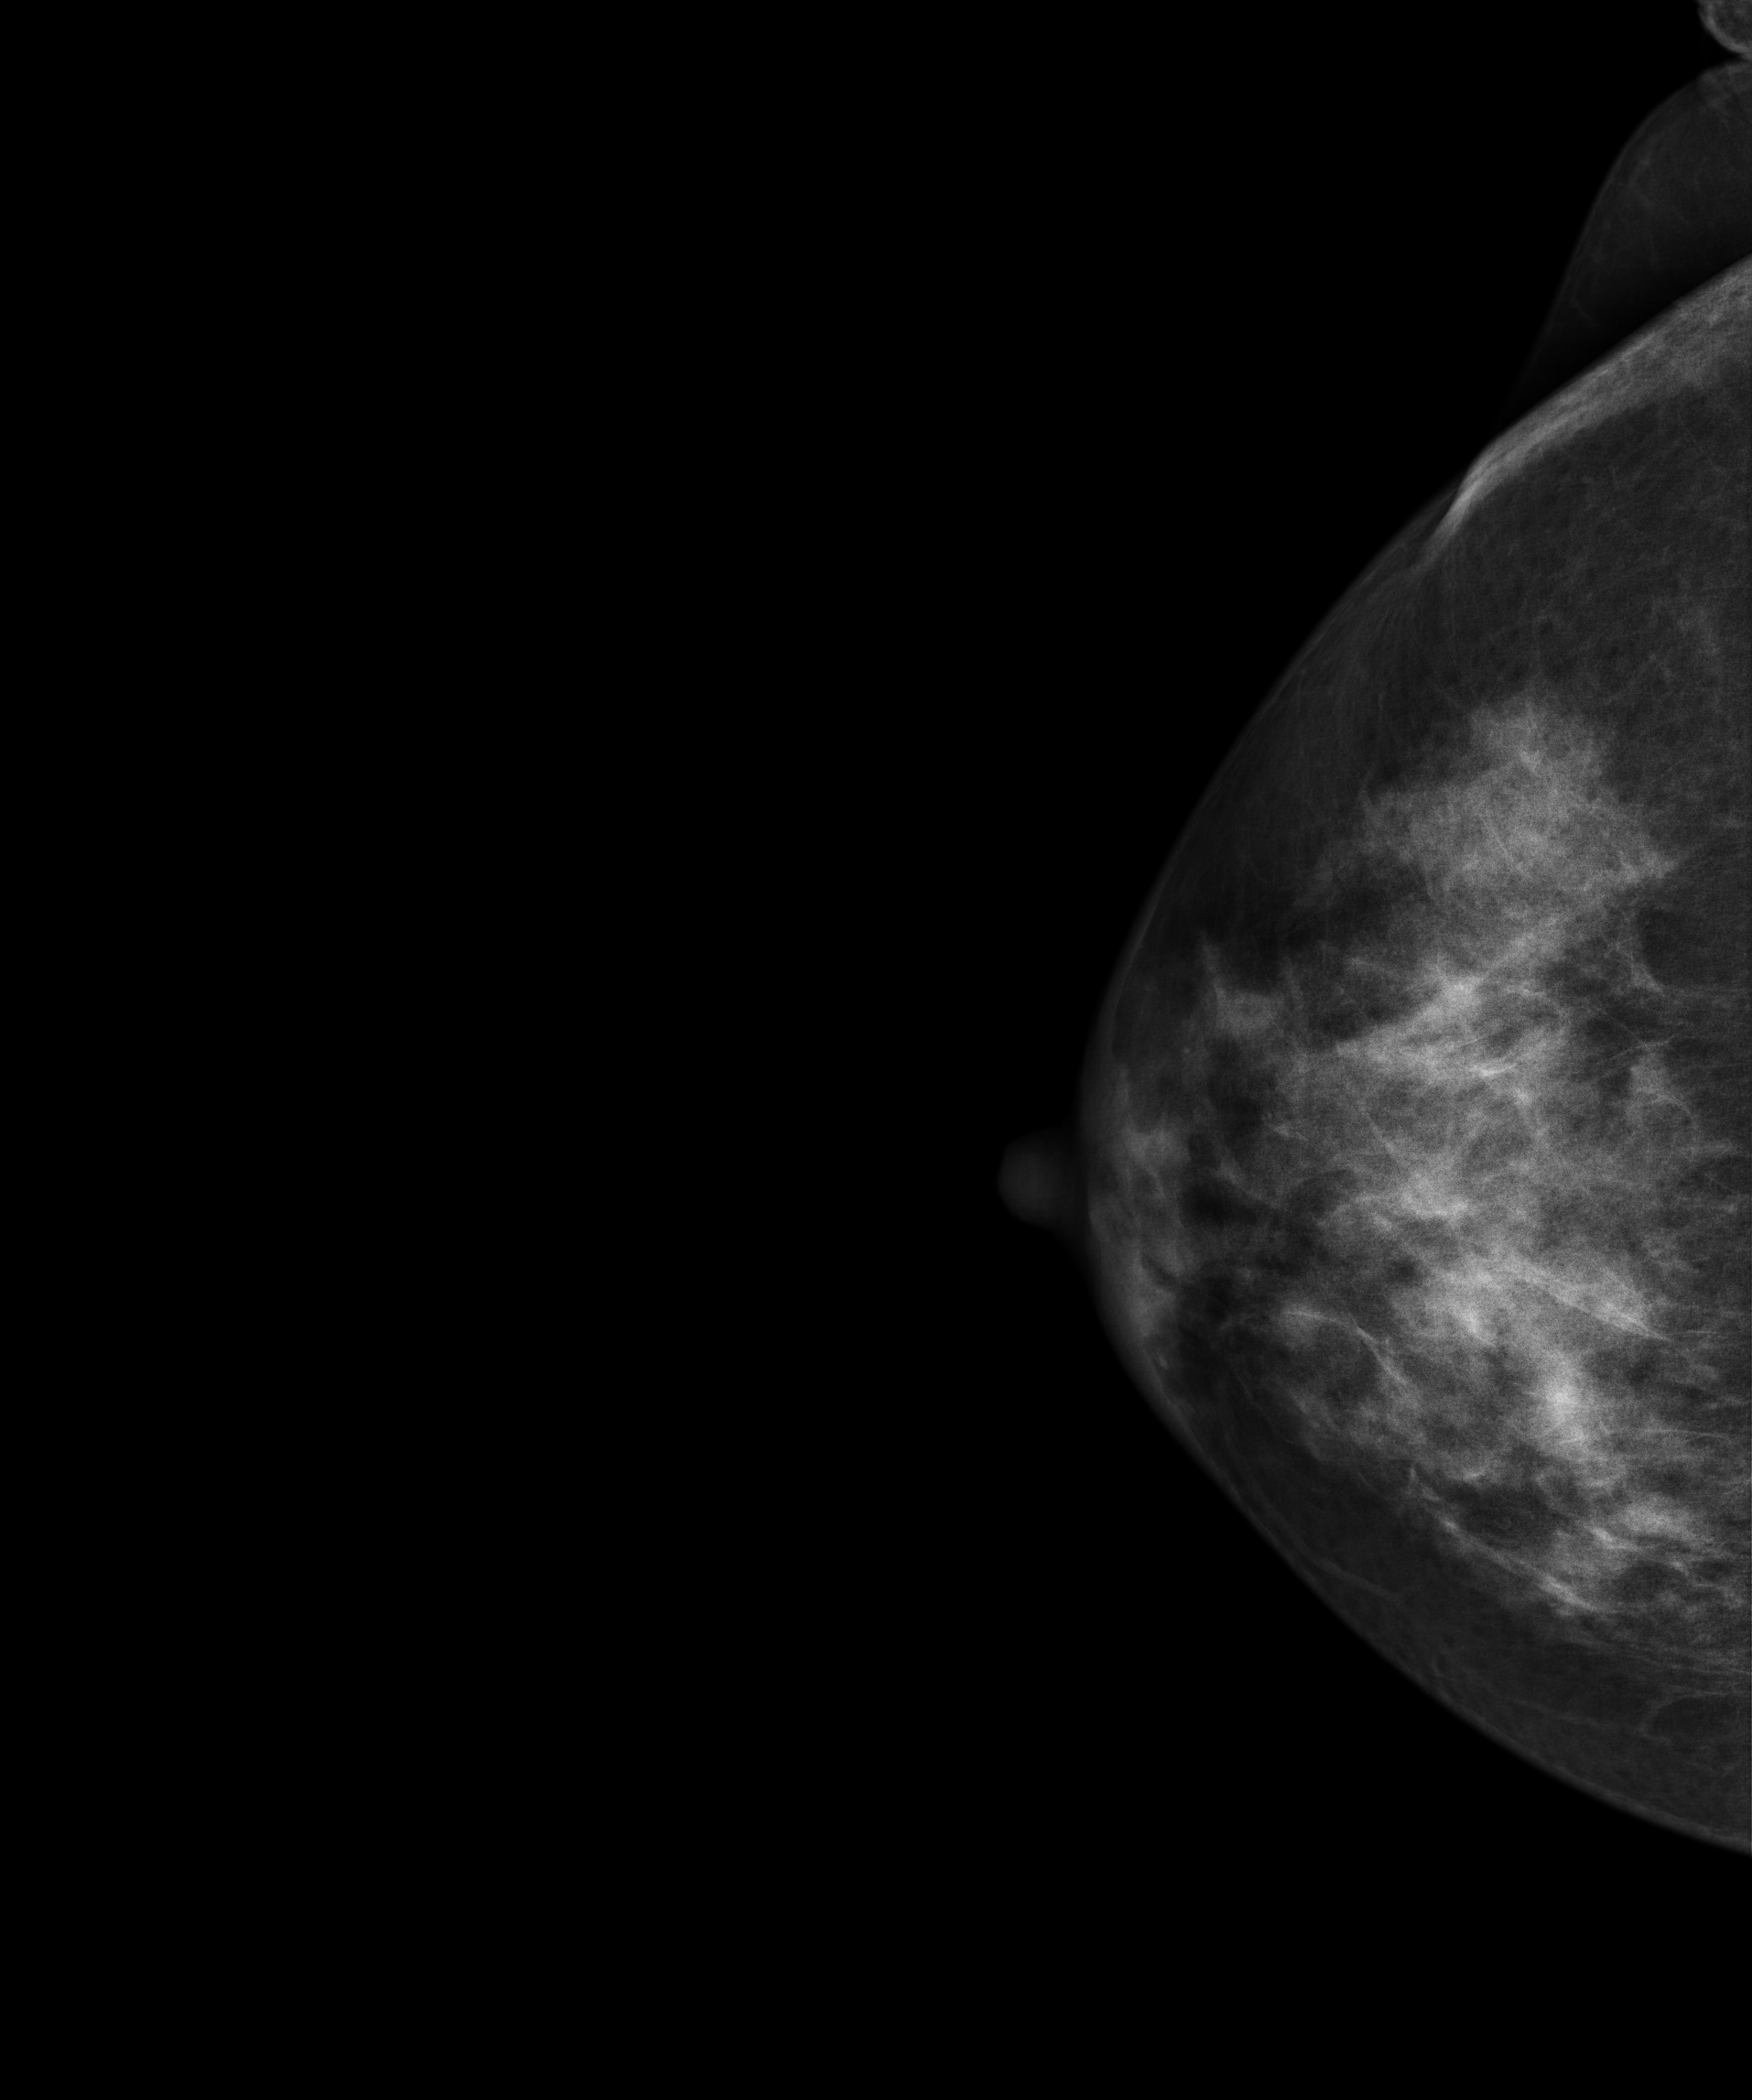
Digital mammography. Right breast, cranio-caudal projection. Patient age 44.
Contralateral breast — no documented abnormality on this side.